Mammogram, left breast, MLO view. 32 y/o patient.
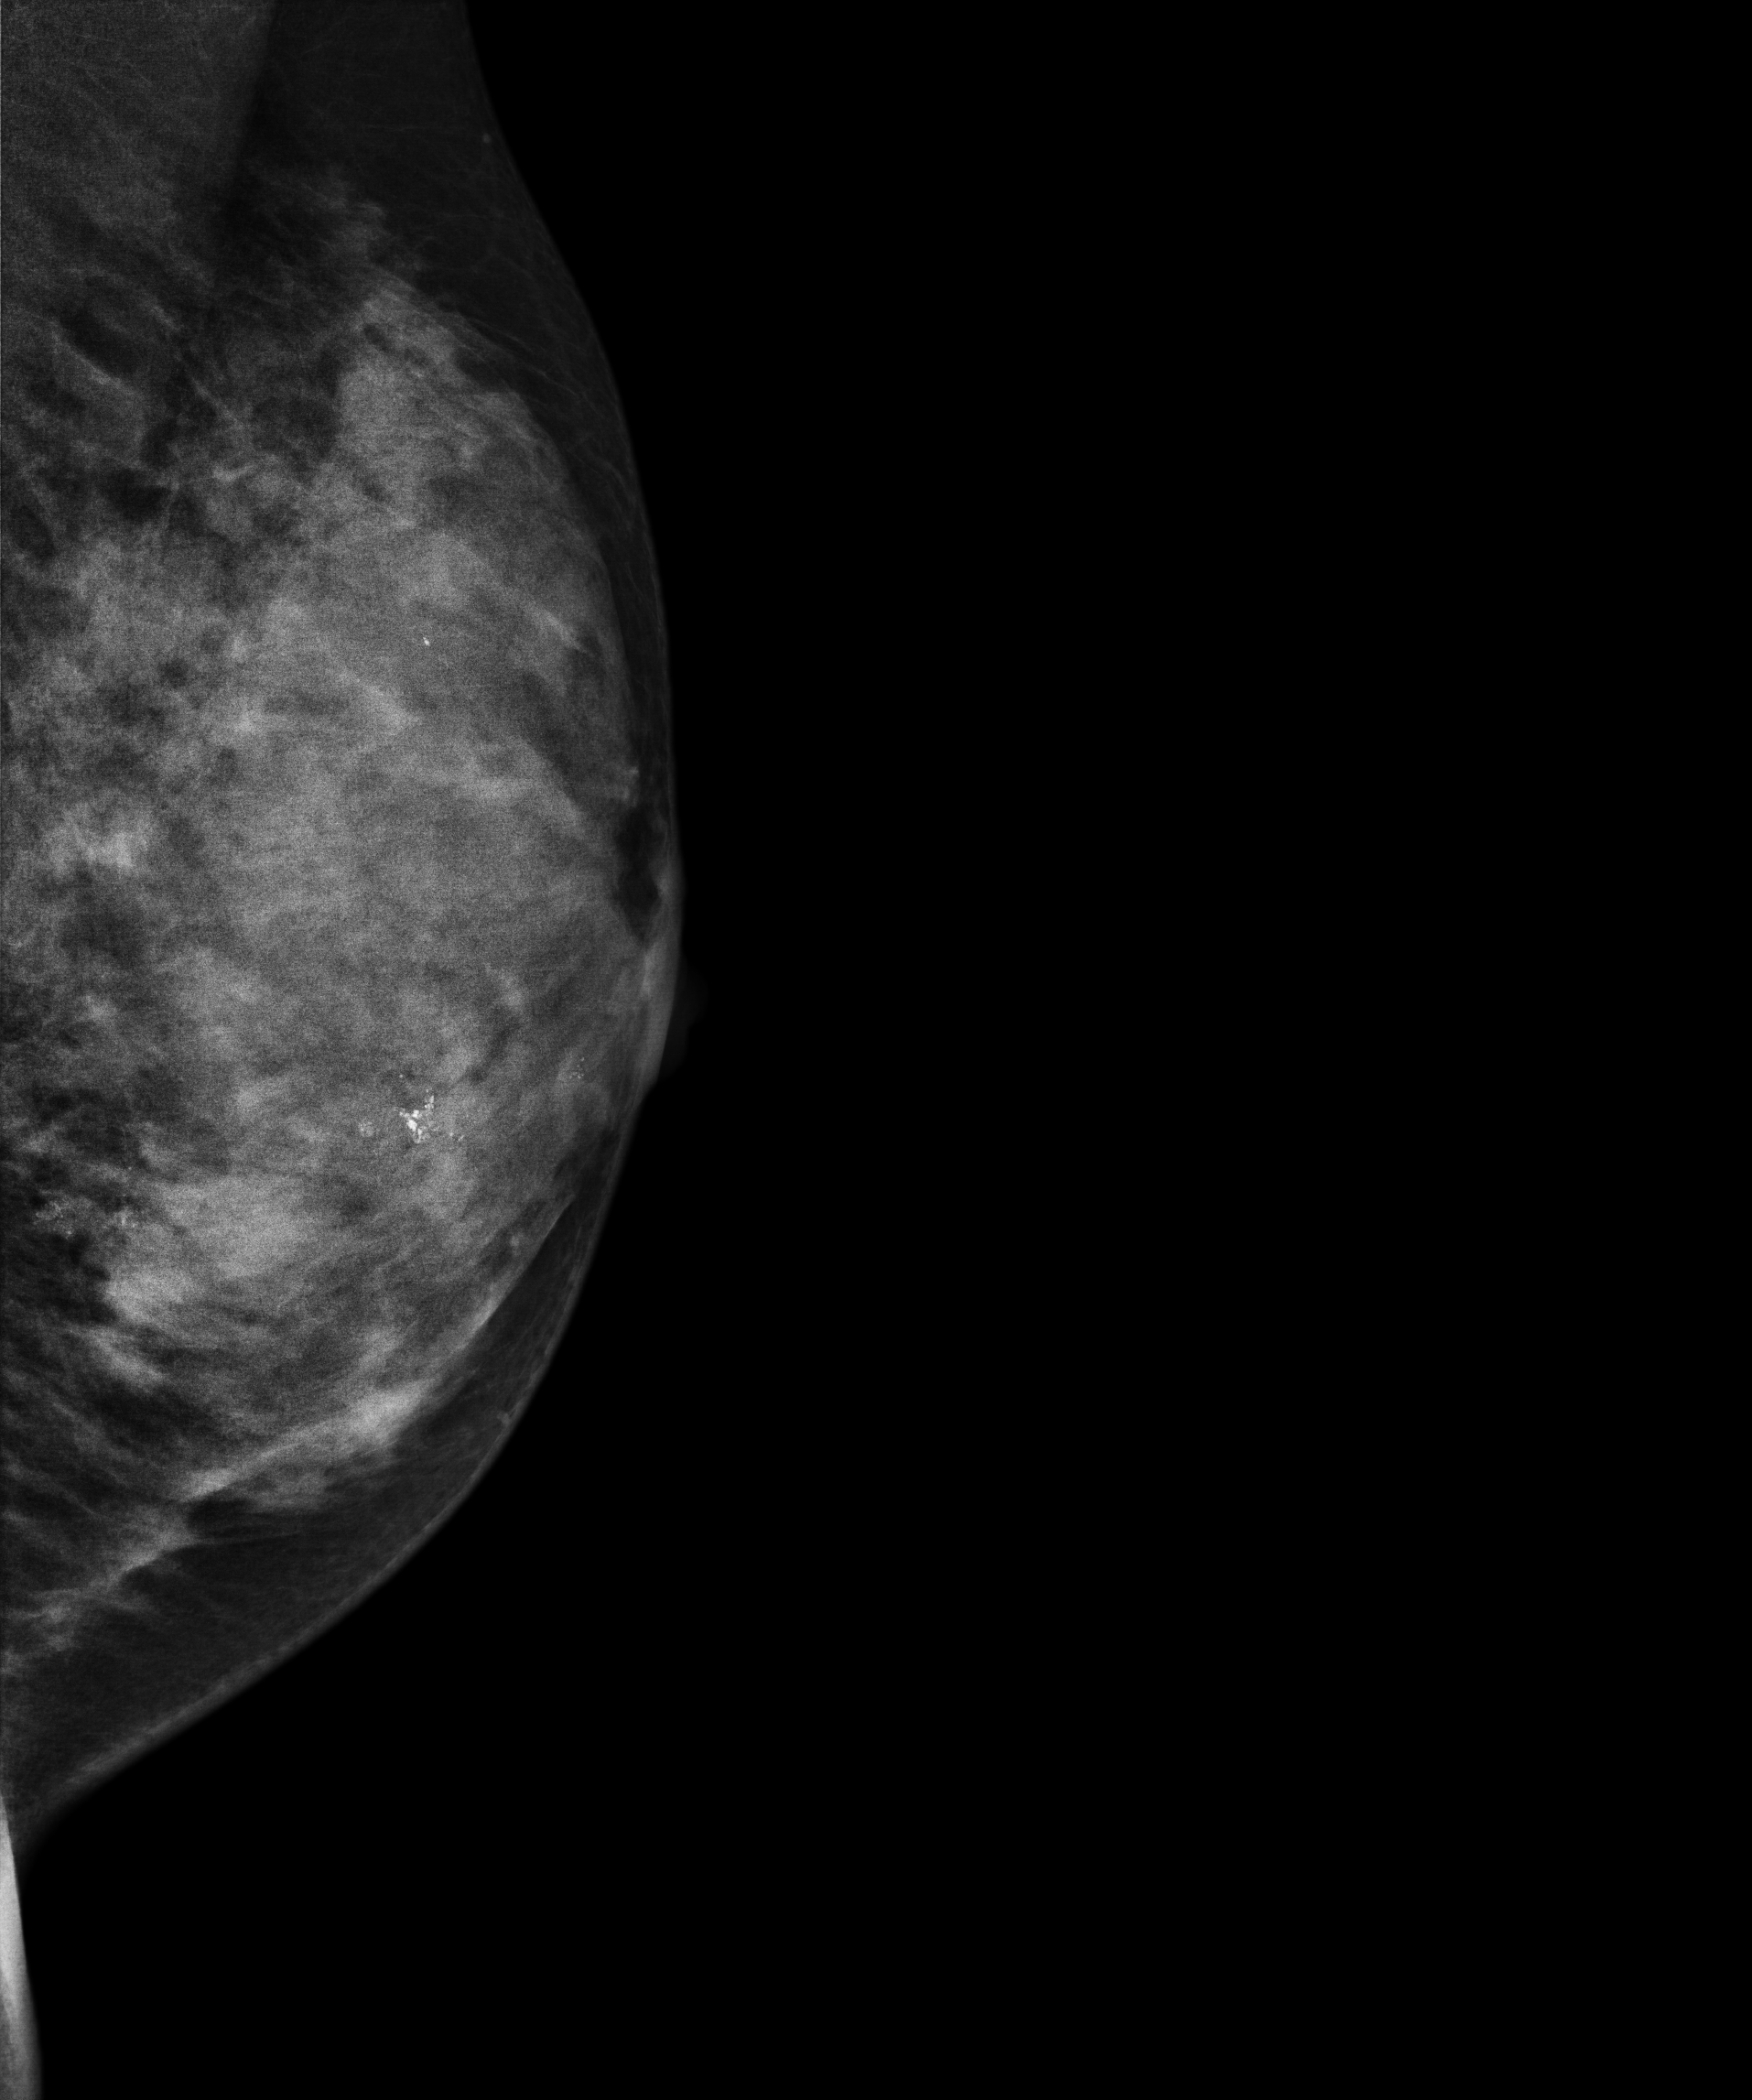
This breast has calcifications, pathology-confirmed malignant.